MLO mammogram of the left breast. Patient age 53.
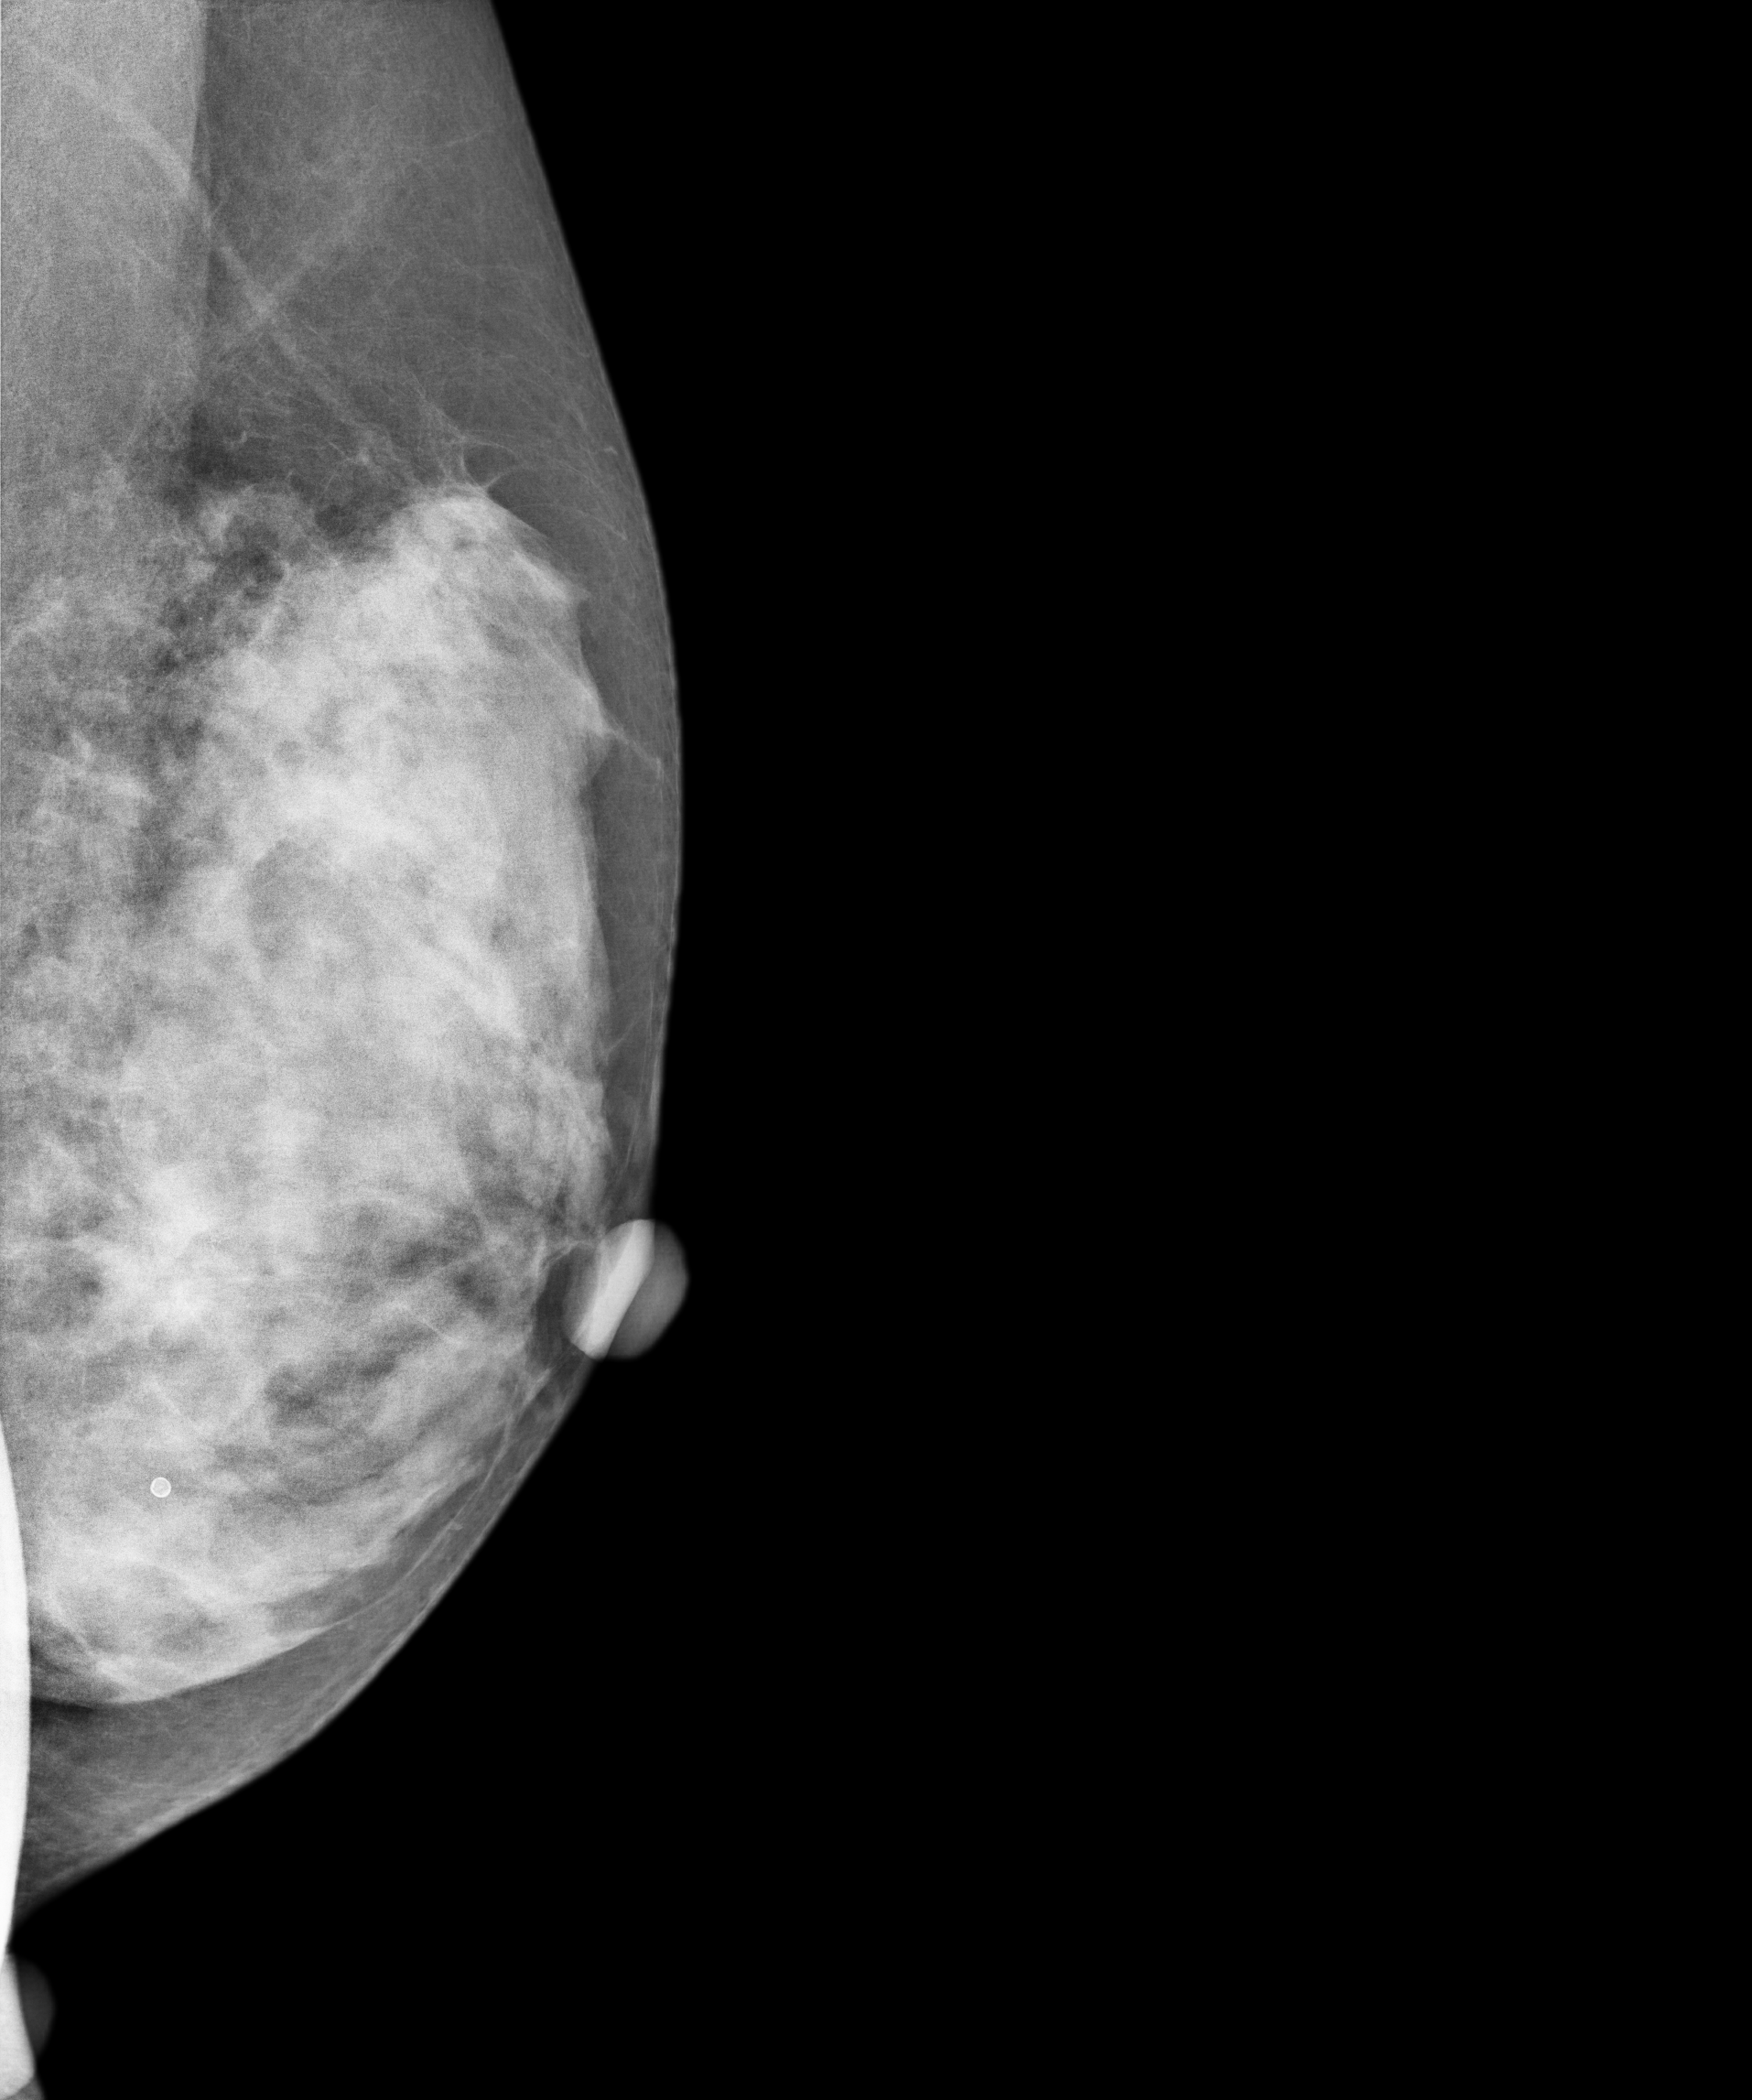
This breast has a mass and calcifications, pathology-confirmed malignant. Molecular subtype: luminal A.